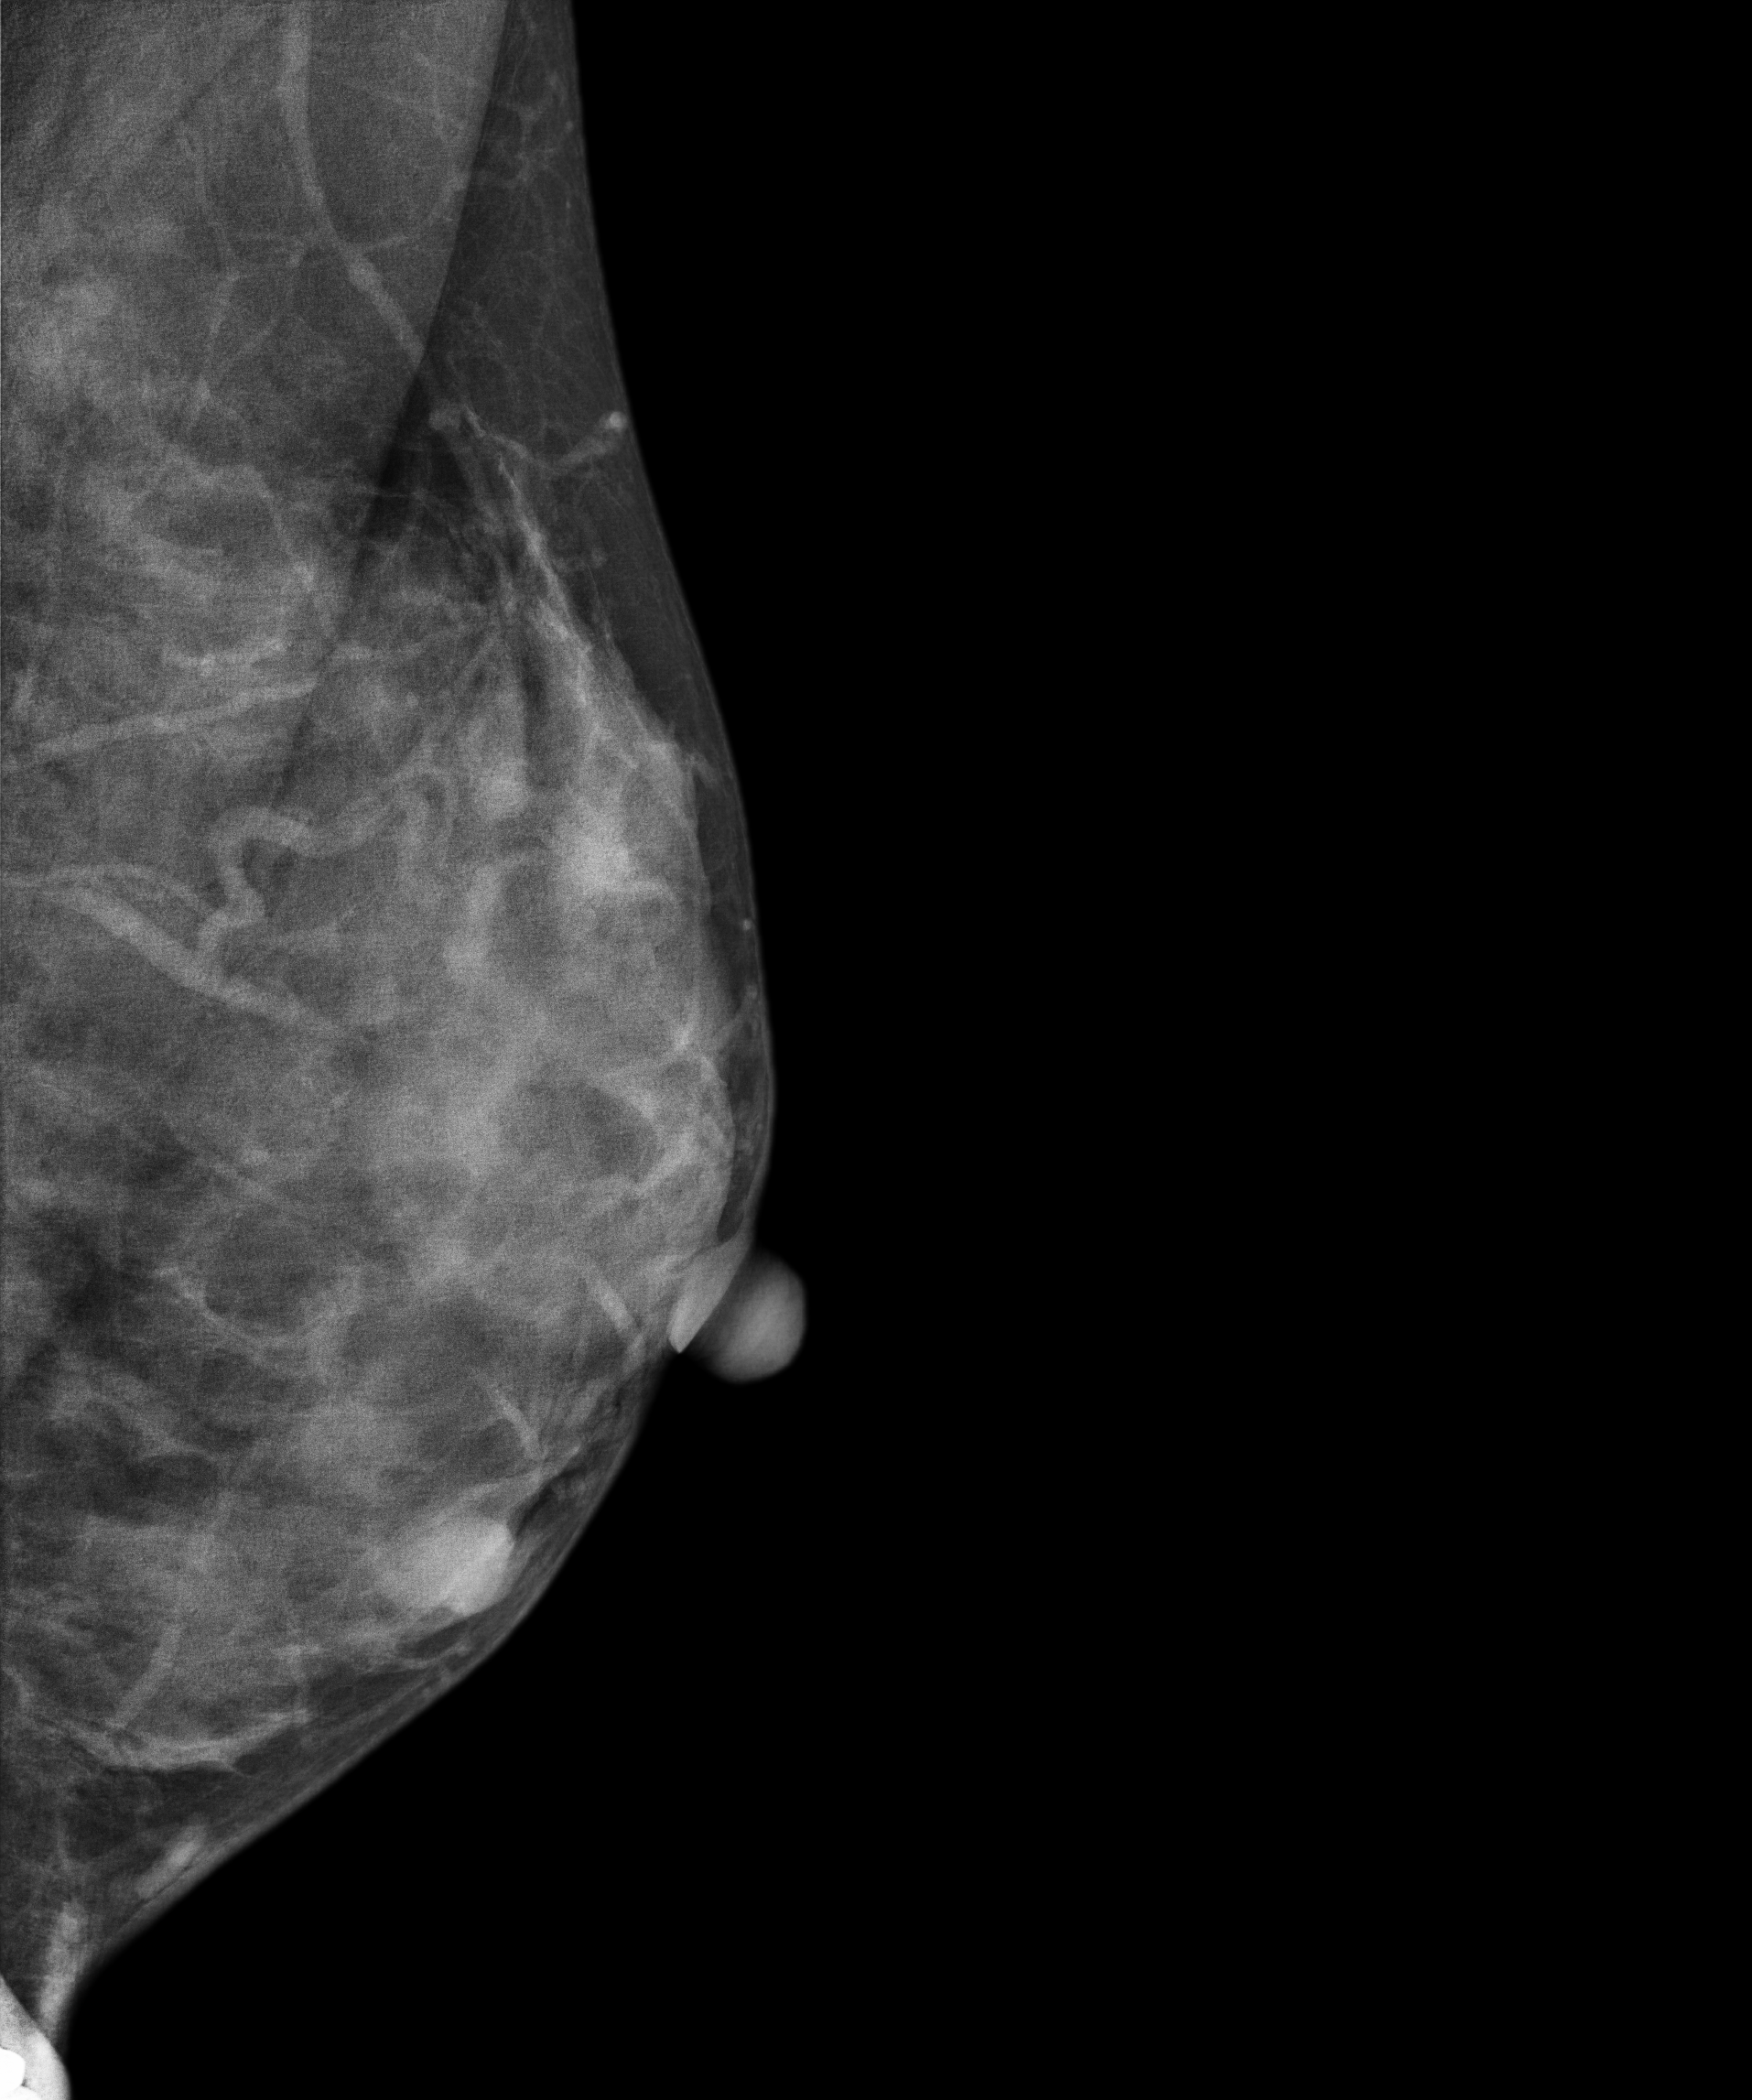
Left-breast mammogram, medio-lateral oblique. 42 y/o patient.
This breast has a mass, biopsy-confirmed benign.